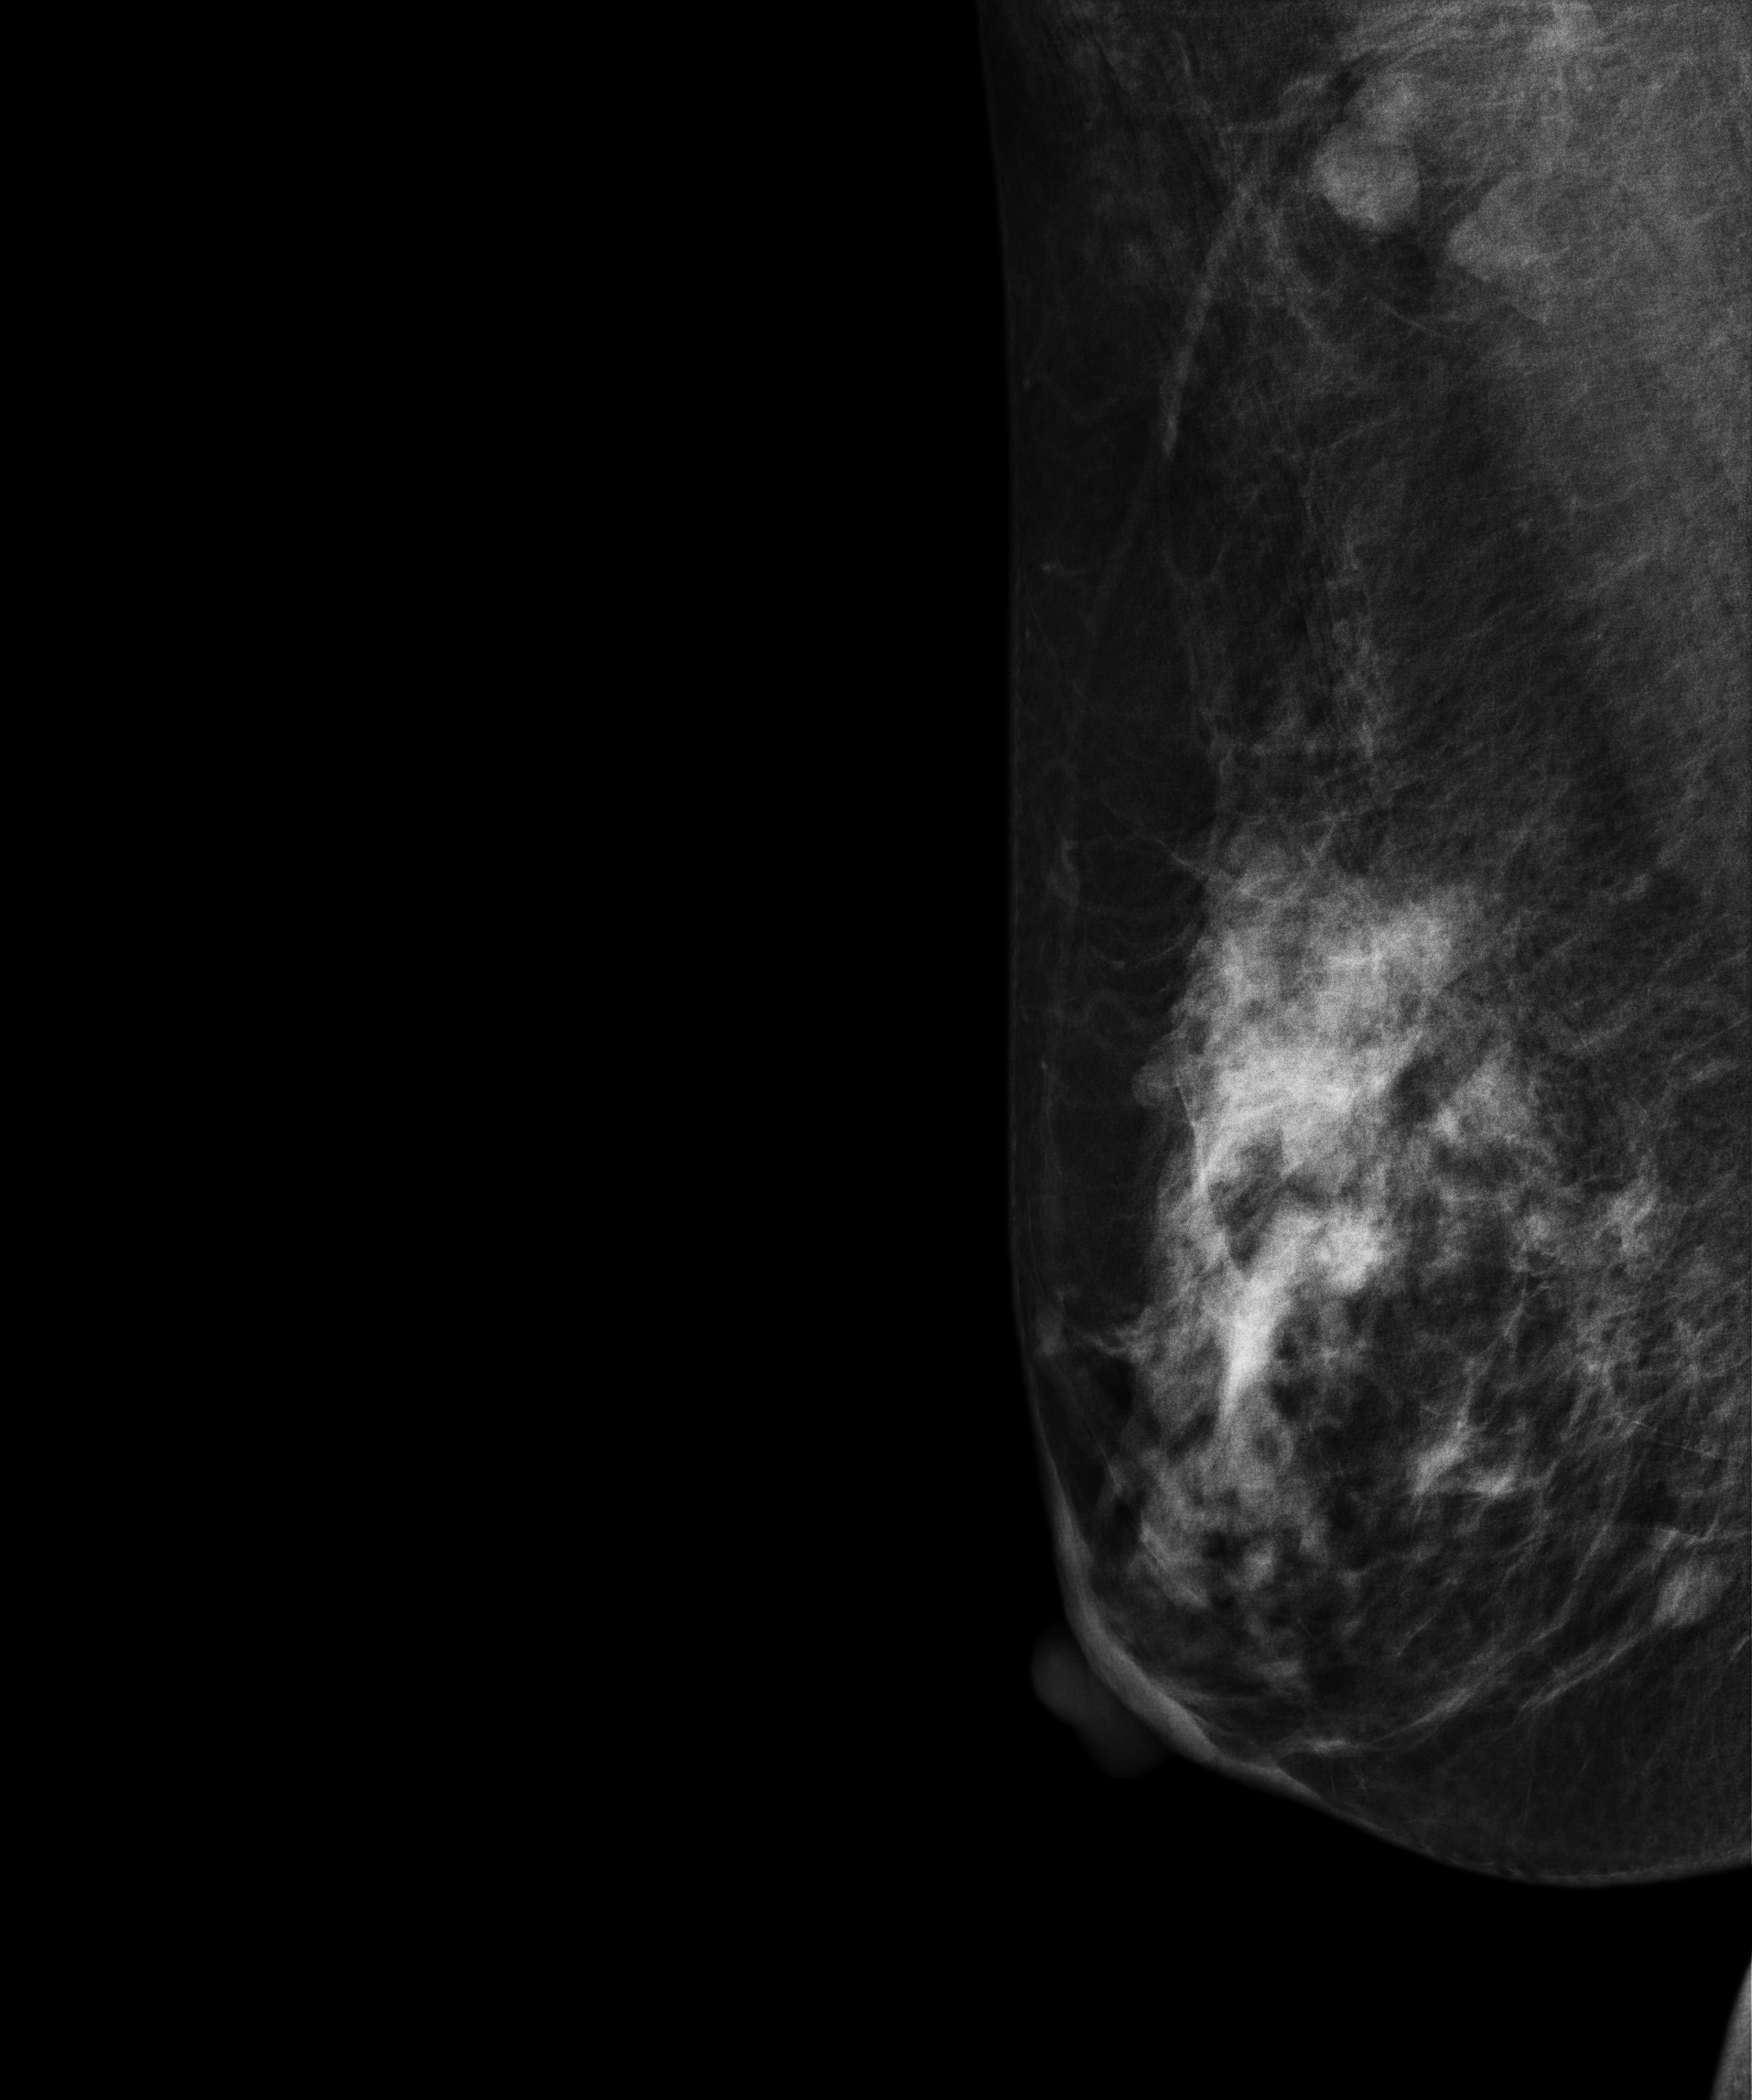
Digital mammography. Right breast, MLO projection. 64 y/o patient.
This breast has a mass, biopsy-proven malignant. Molecular subtype: luminal B.